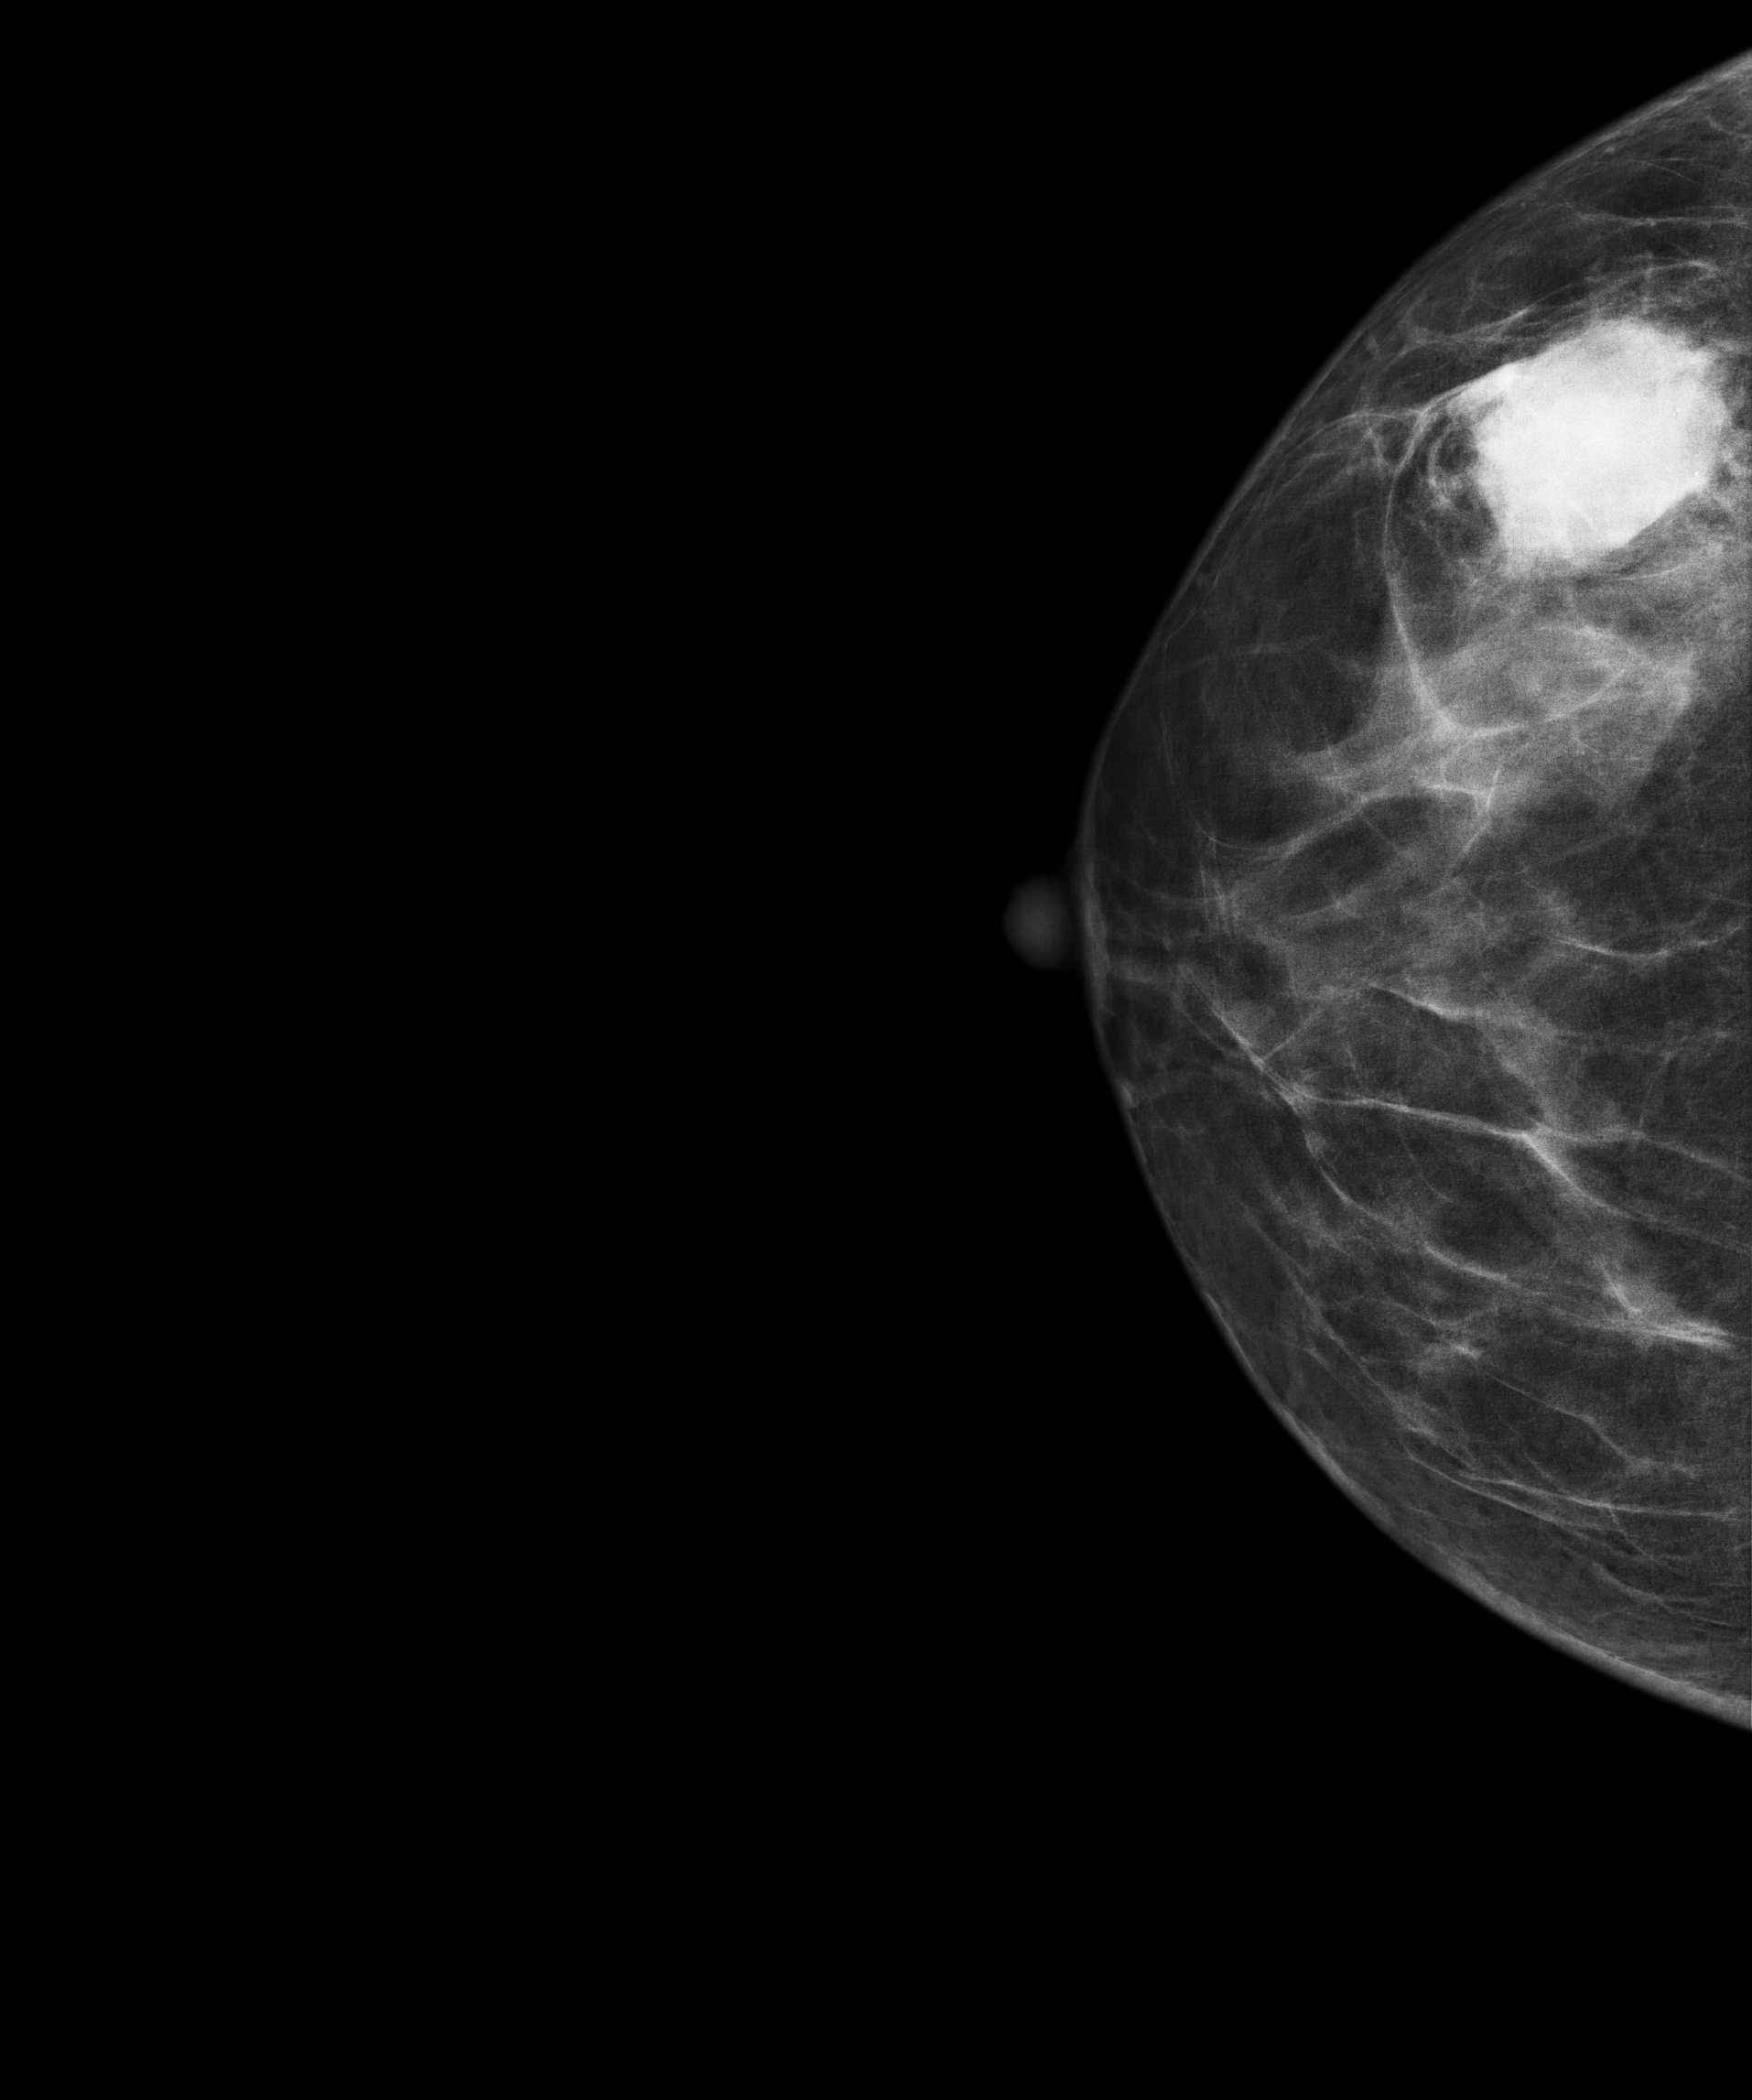
Digital mammography. Right breast, CC projection. Patient age 52.
This breast has a mass, histologically confirmed malignant. Molecular subtype: triple-negative.